Medio-lateral oblique mammogram of the right breast. 44-year-old patient.
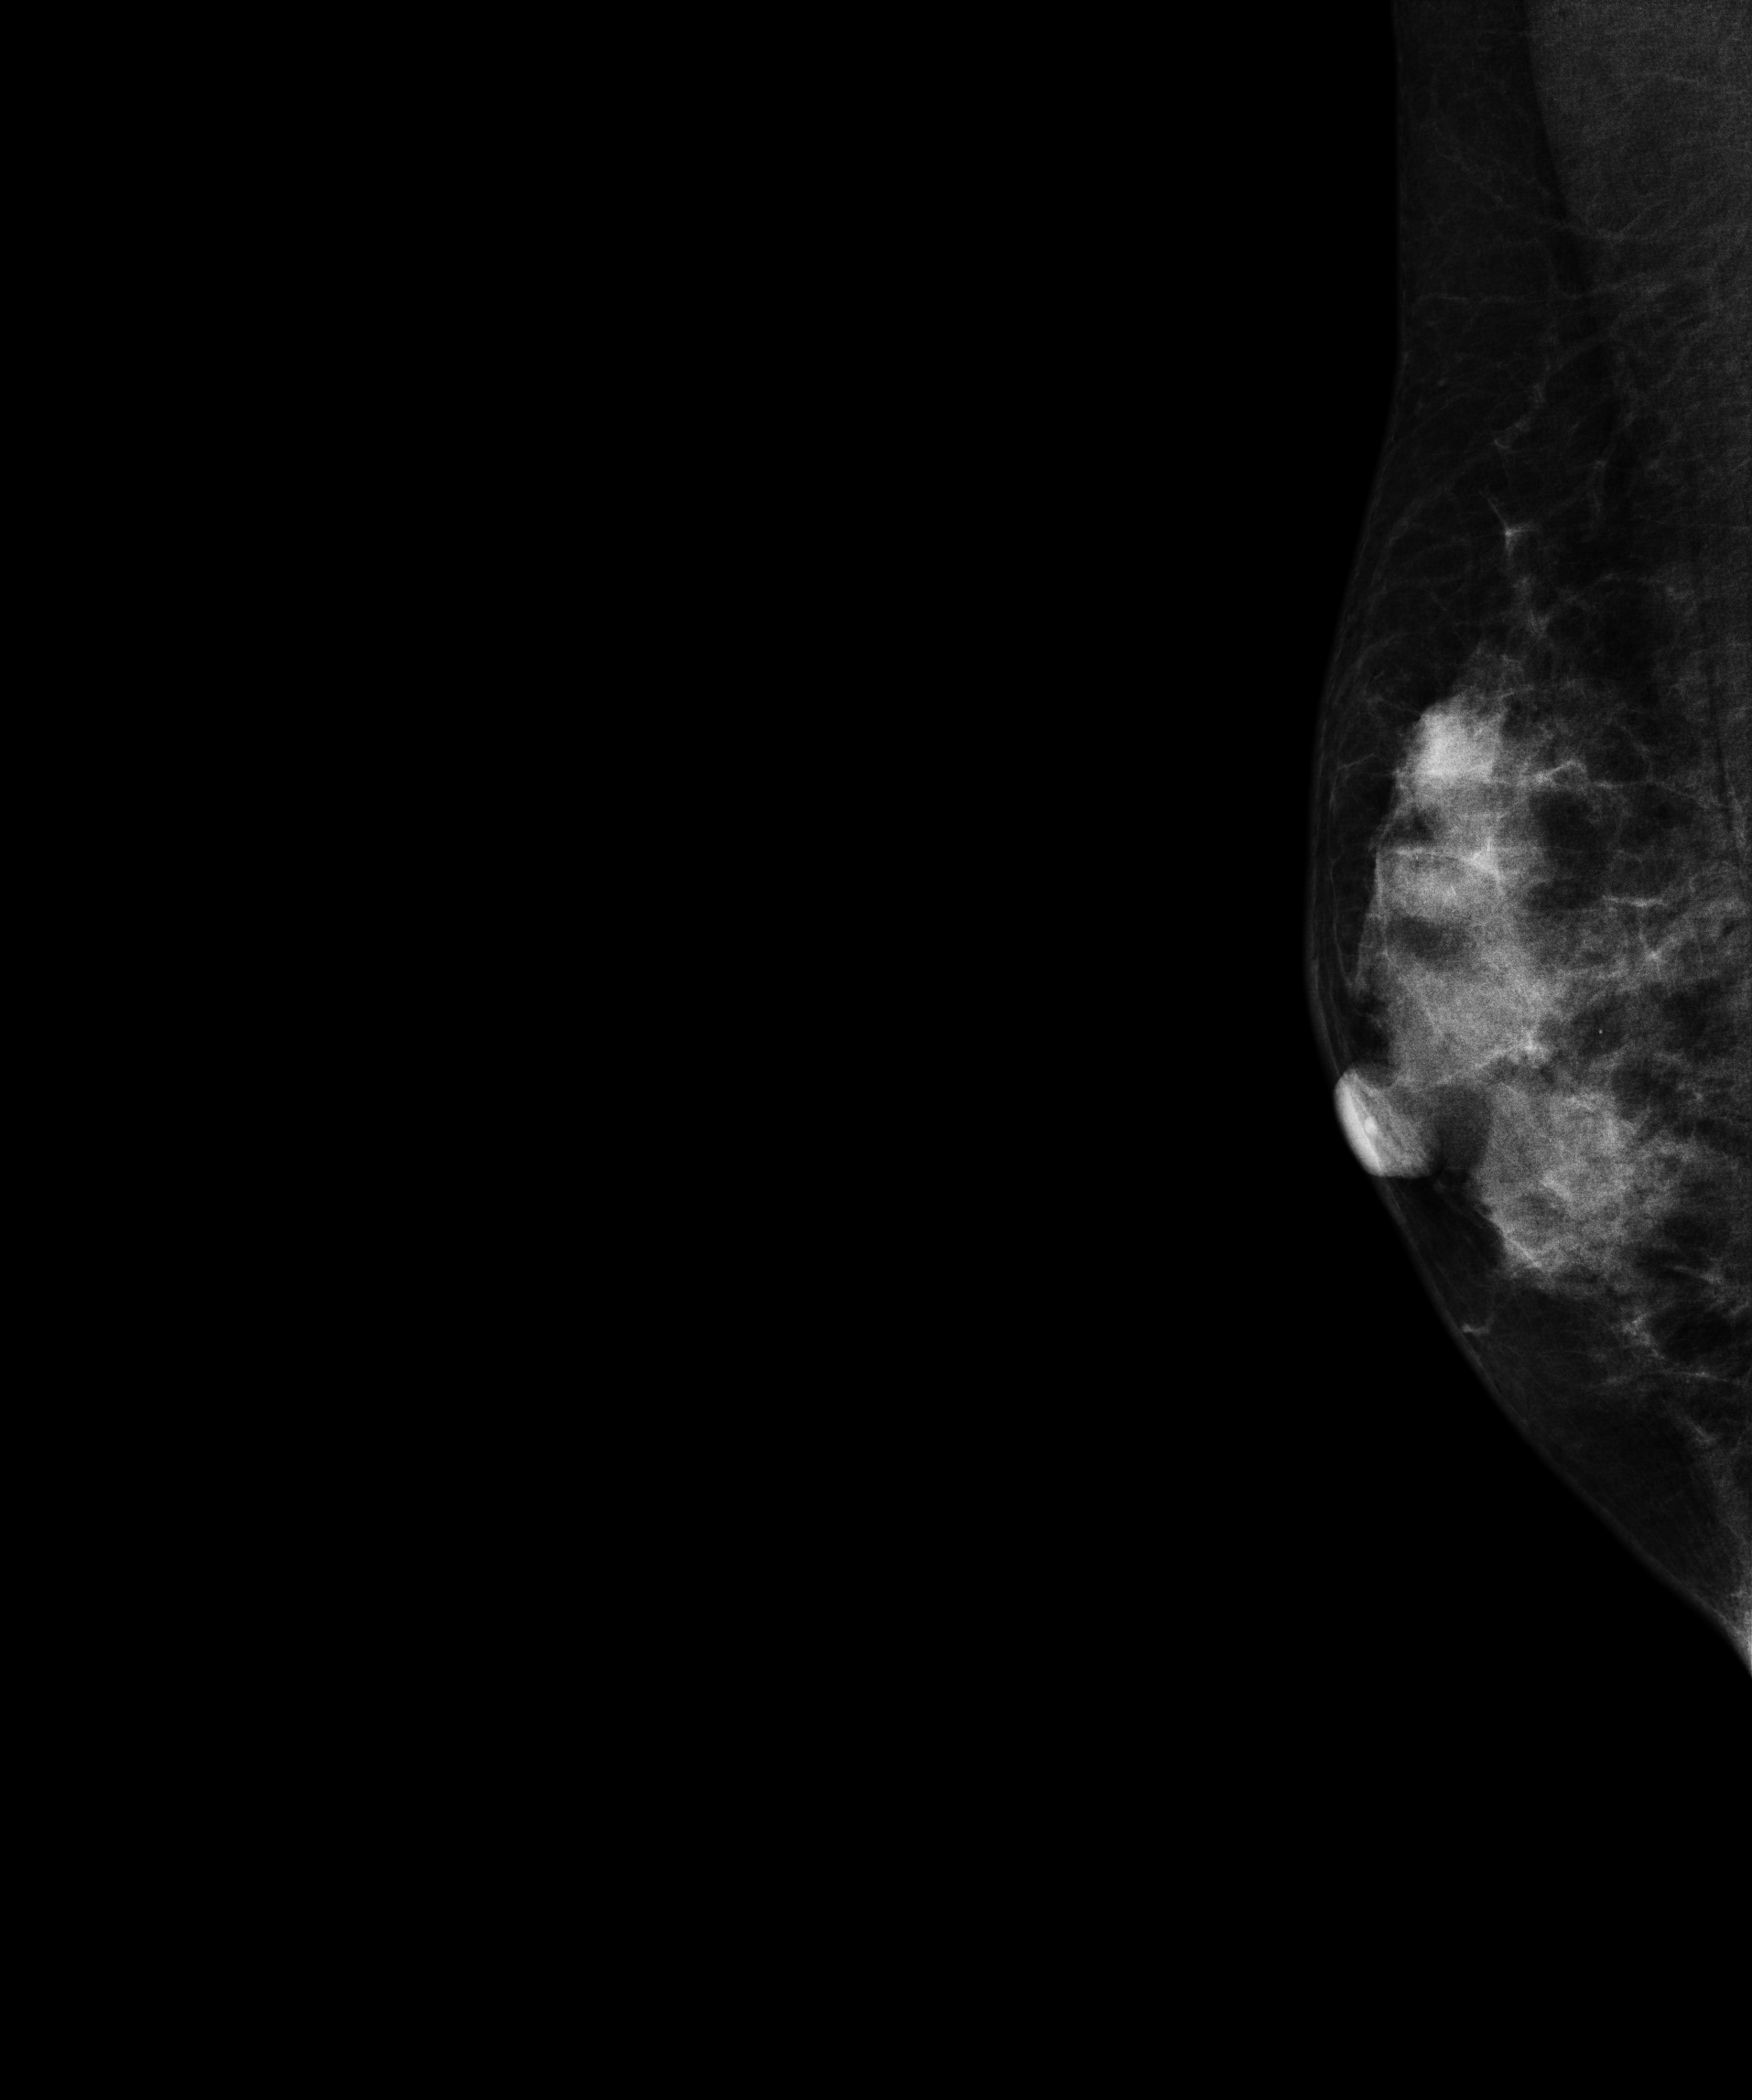
This breast has a mass, pathology-confirmed malignant. Molecular subtype: luminal B.